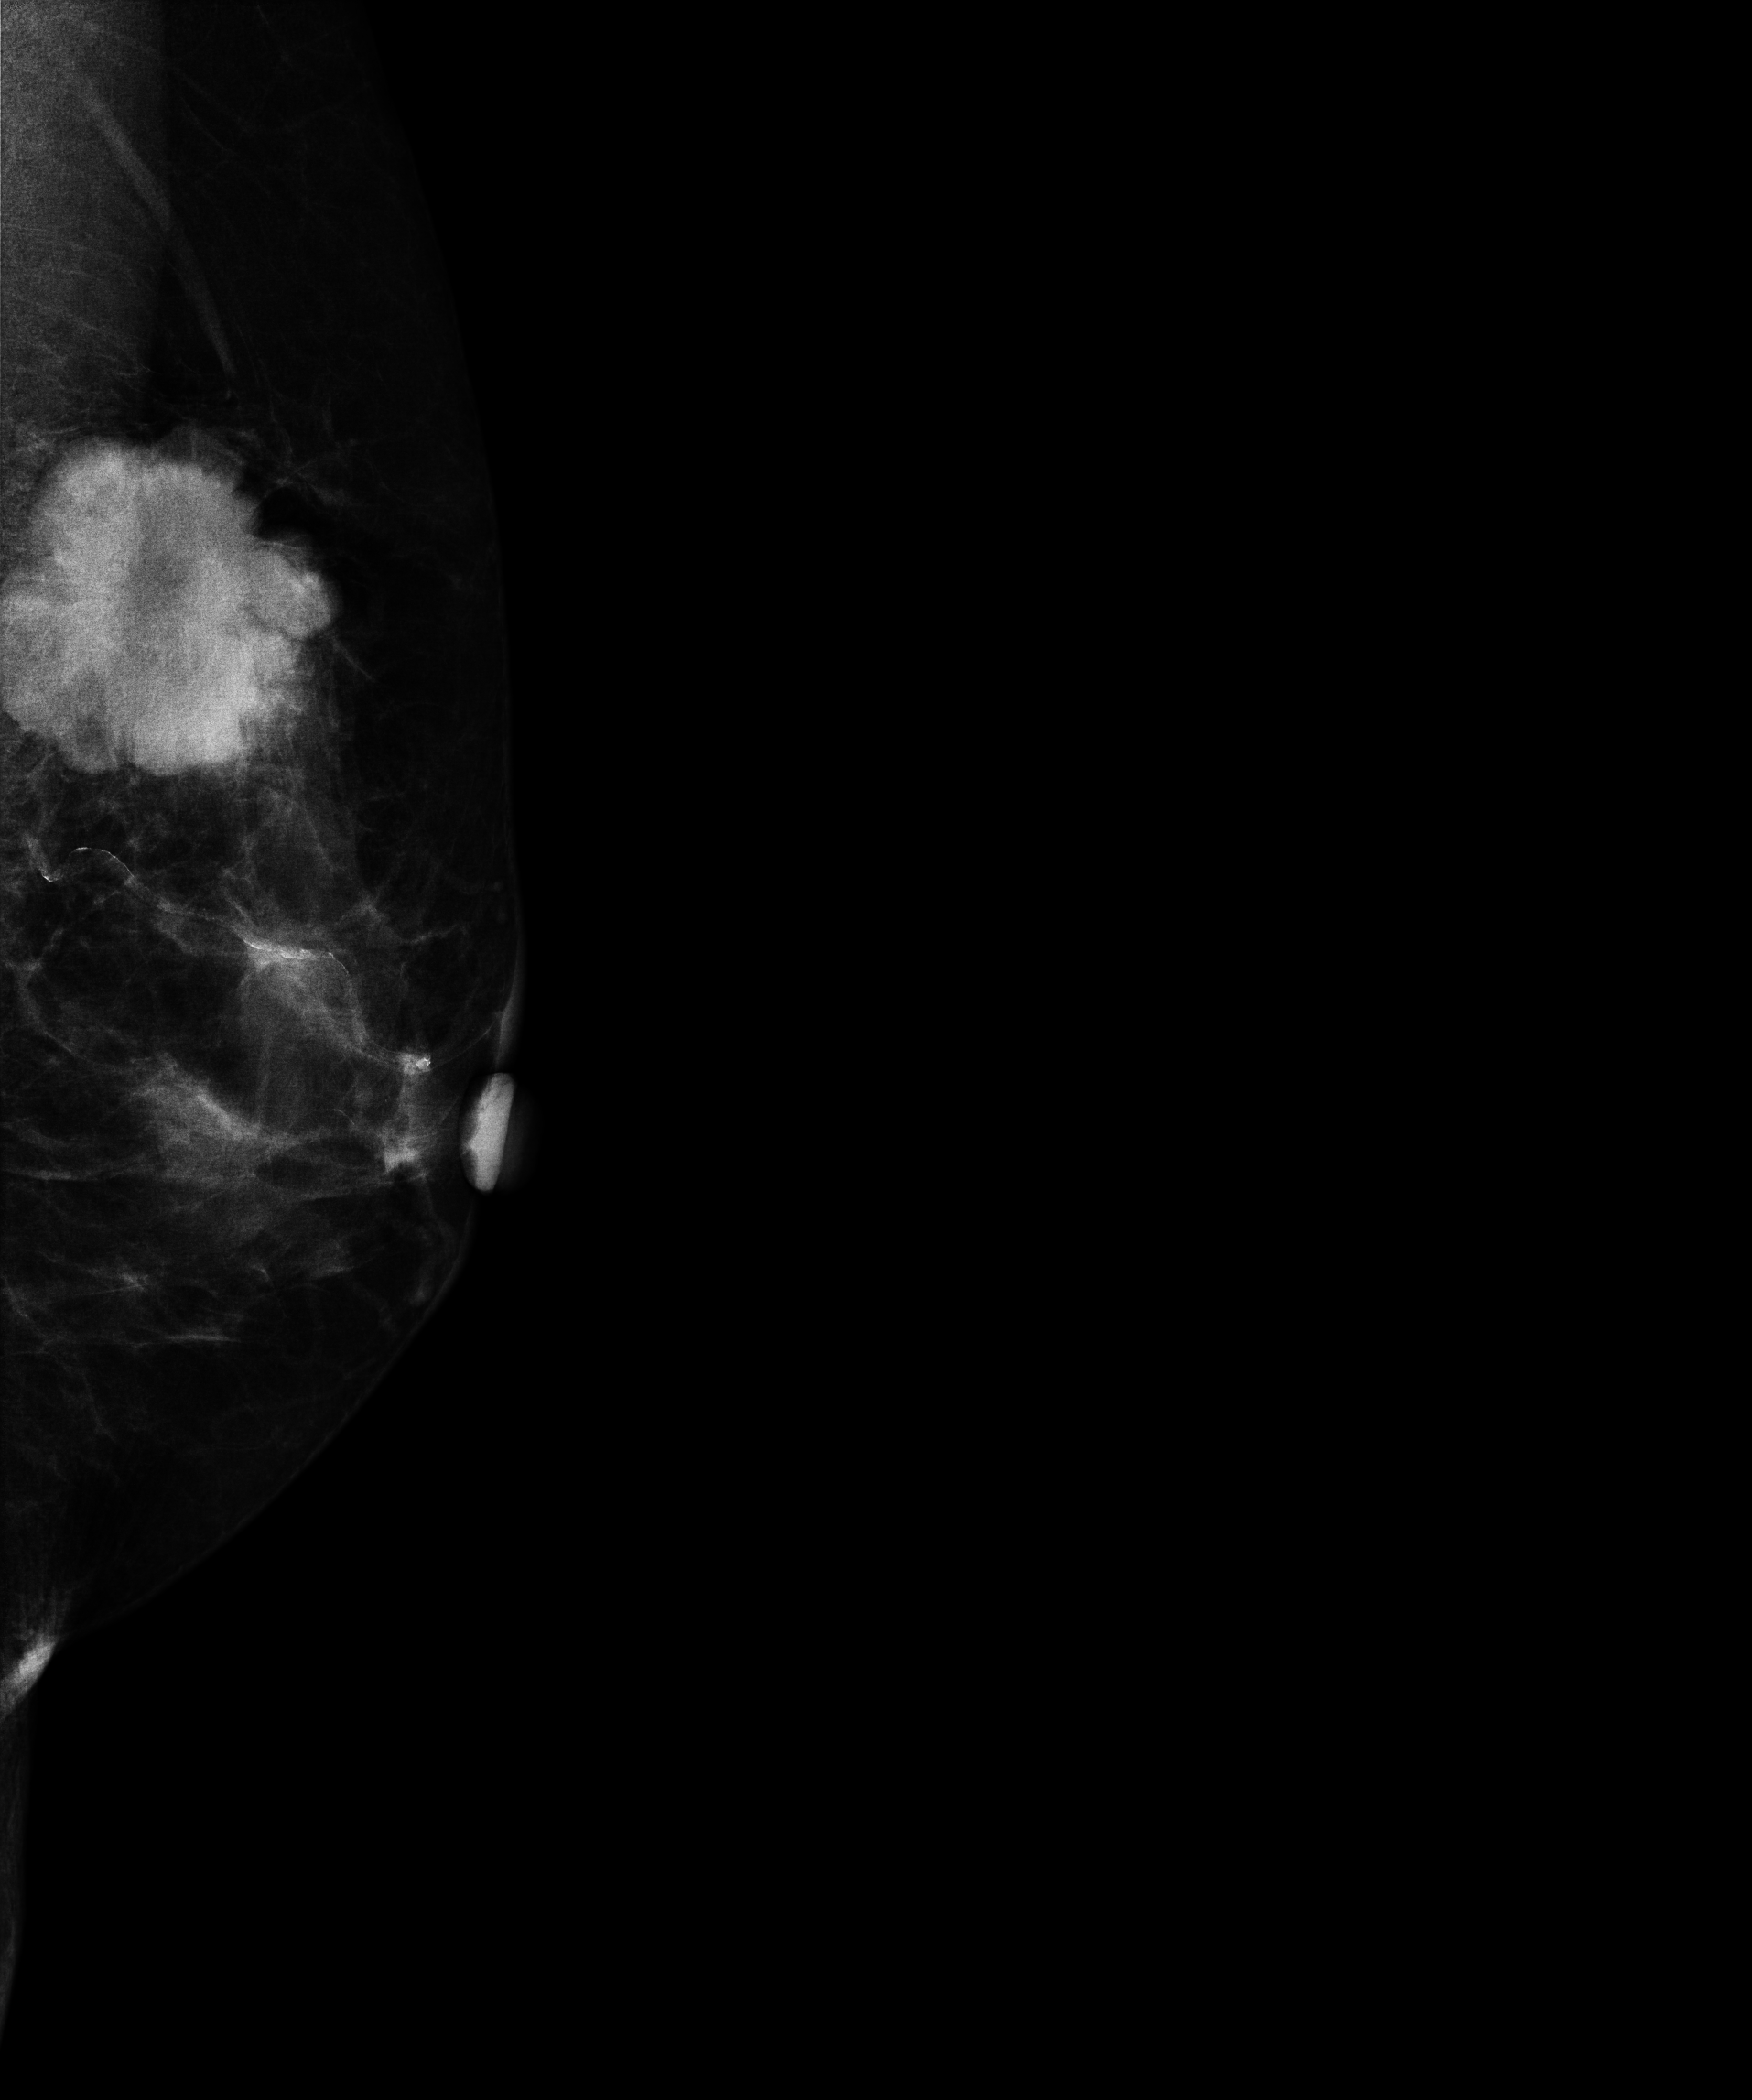
Mammogram, left breast, medio-lateral oblique view. 75-year-old patient.
This breast has a mass, biopsy-proven malignant.